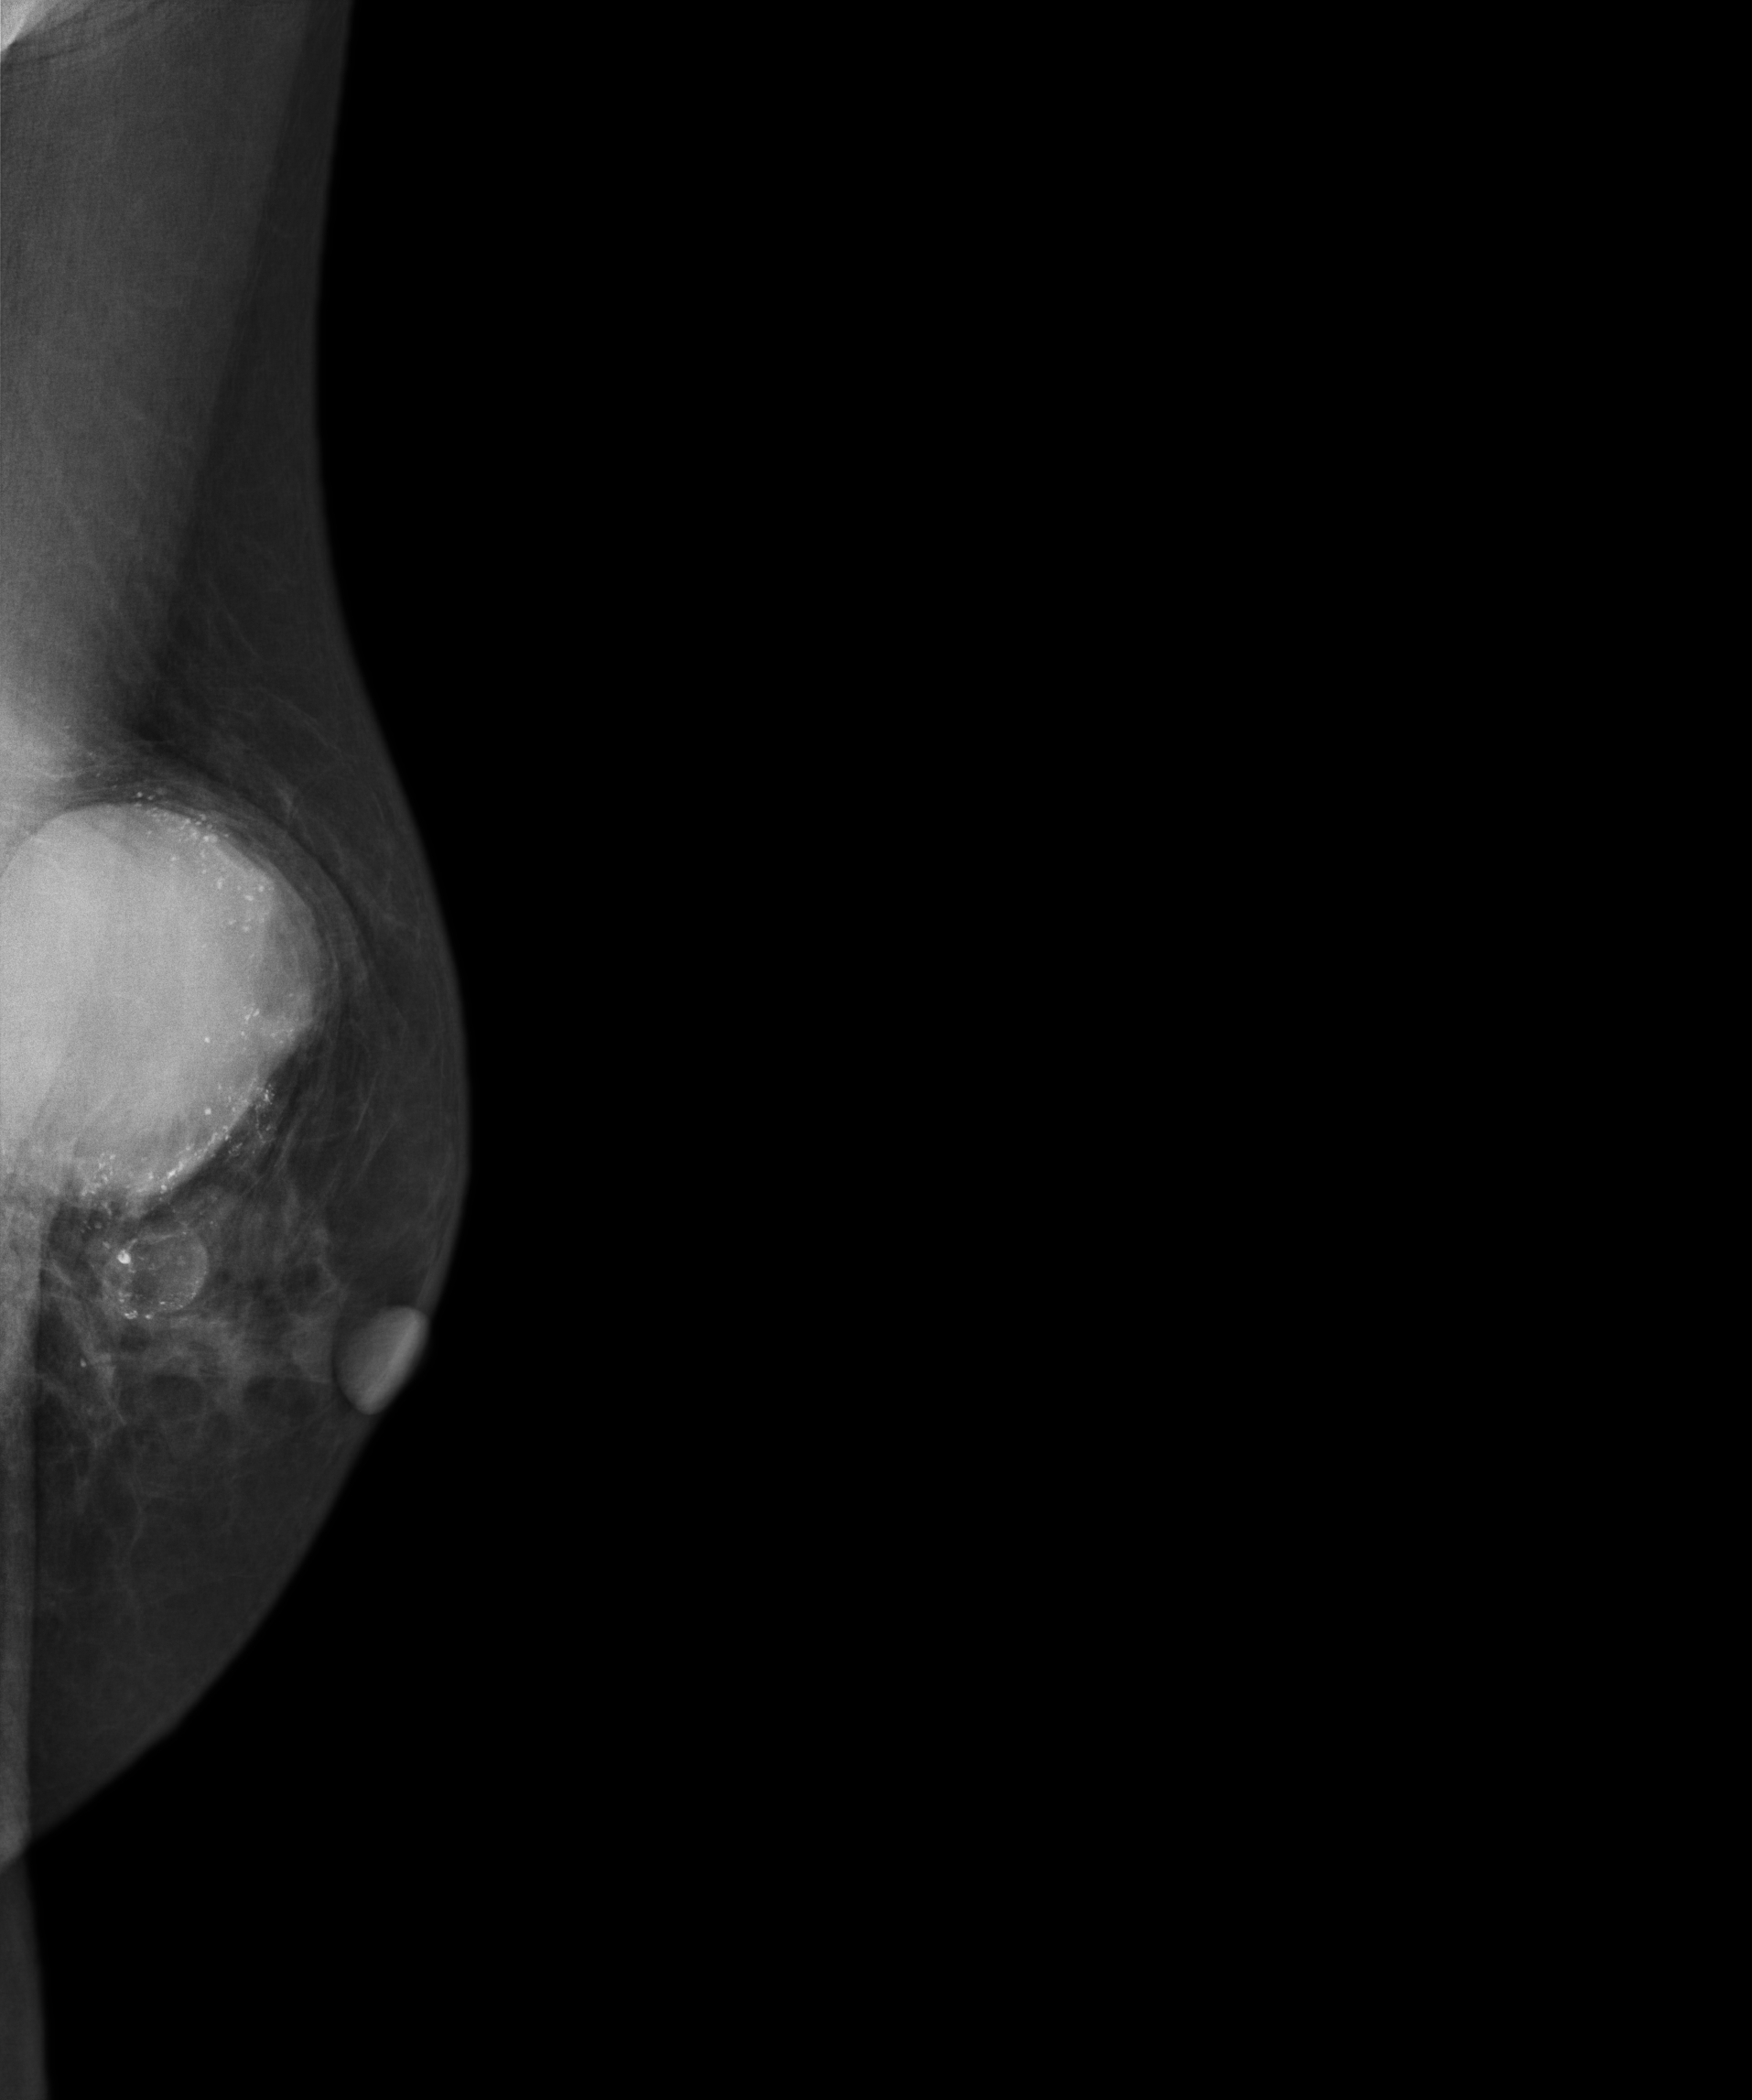
Digital mammography. Left breast, medio-lateral oblique projection. 74-year-old patient.
This breast has a mass and calcifications, biopsy-confirmed malignant.